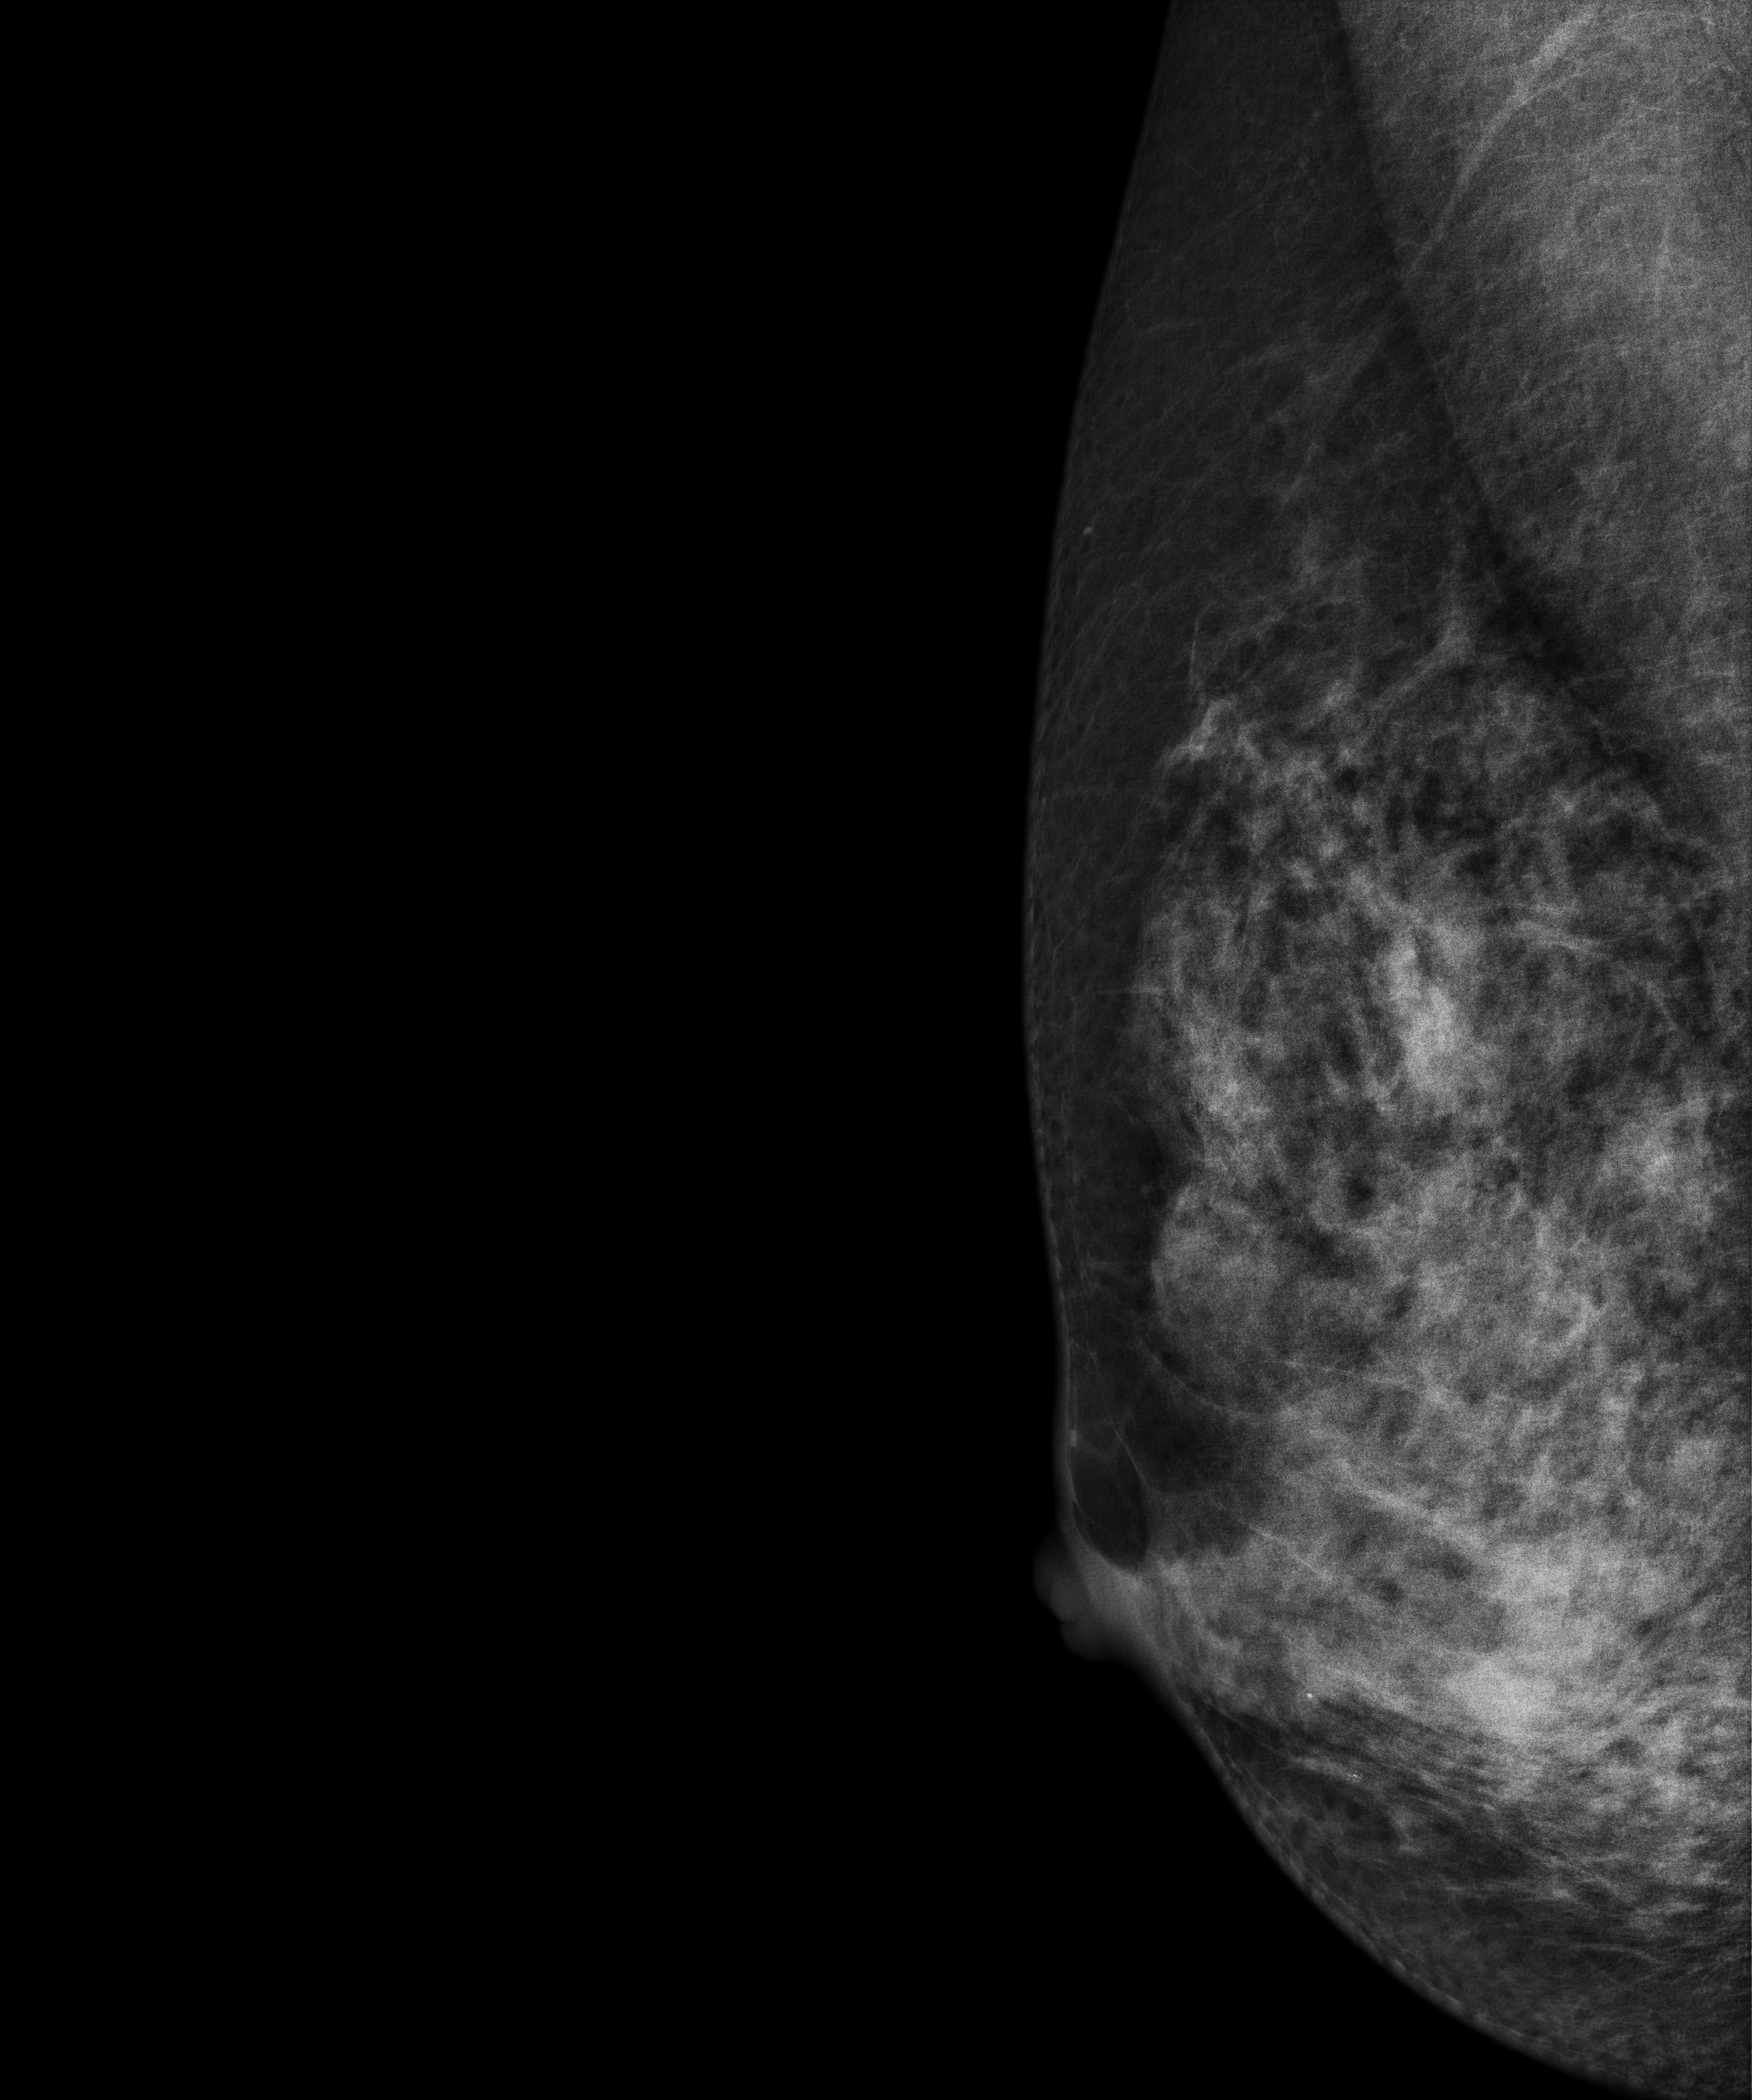
Digital mammography. Right breast, MLO projection. Patient age 46.
This breast has a mass, histologically confirmed malignant. Molecular subtype: luminal B.